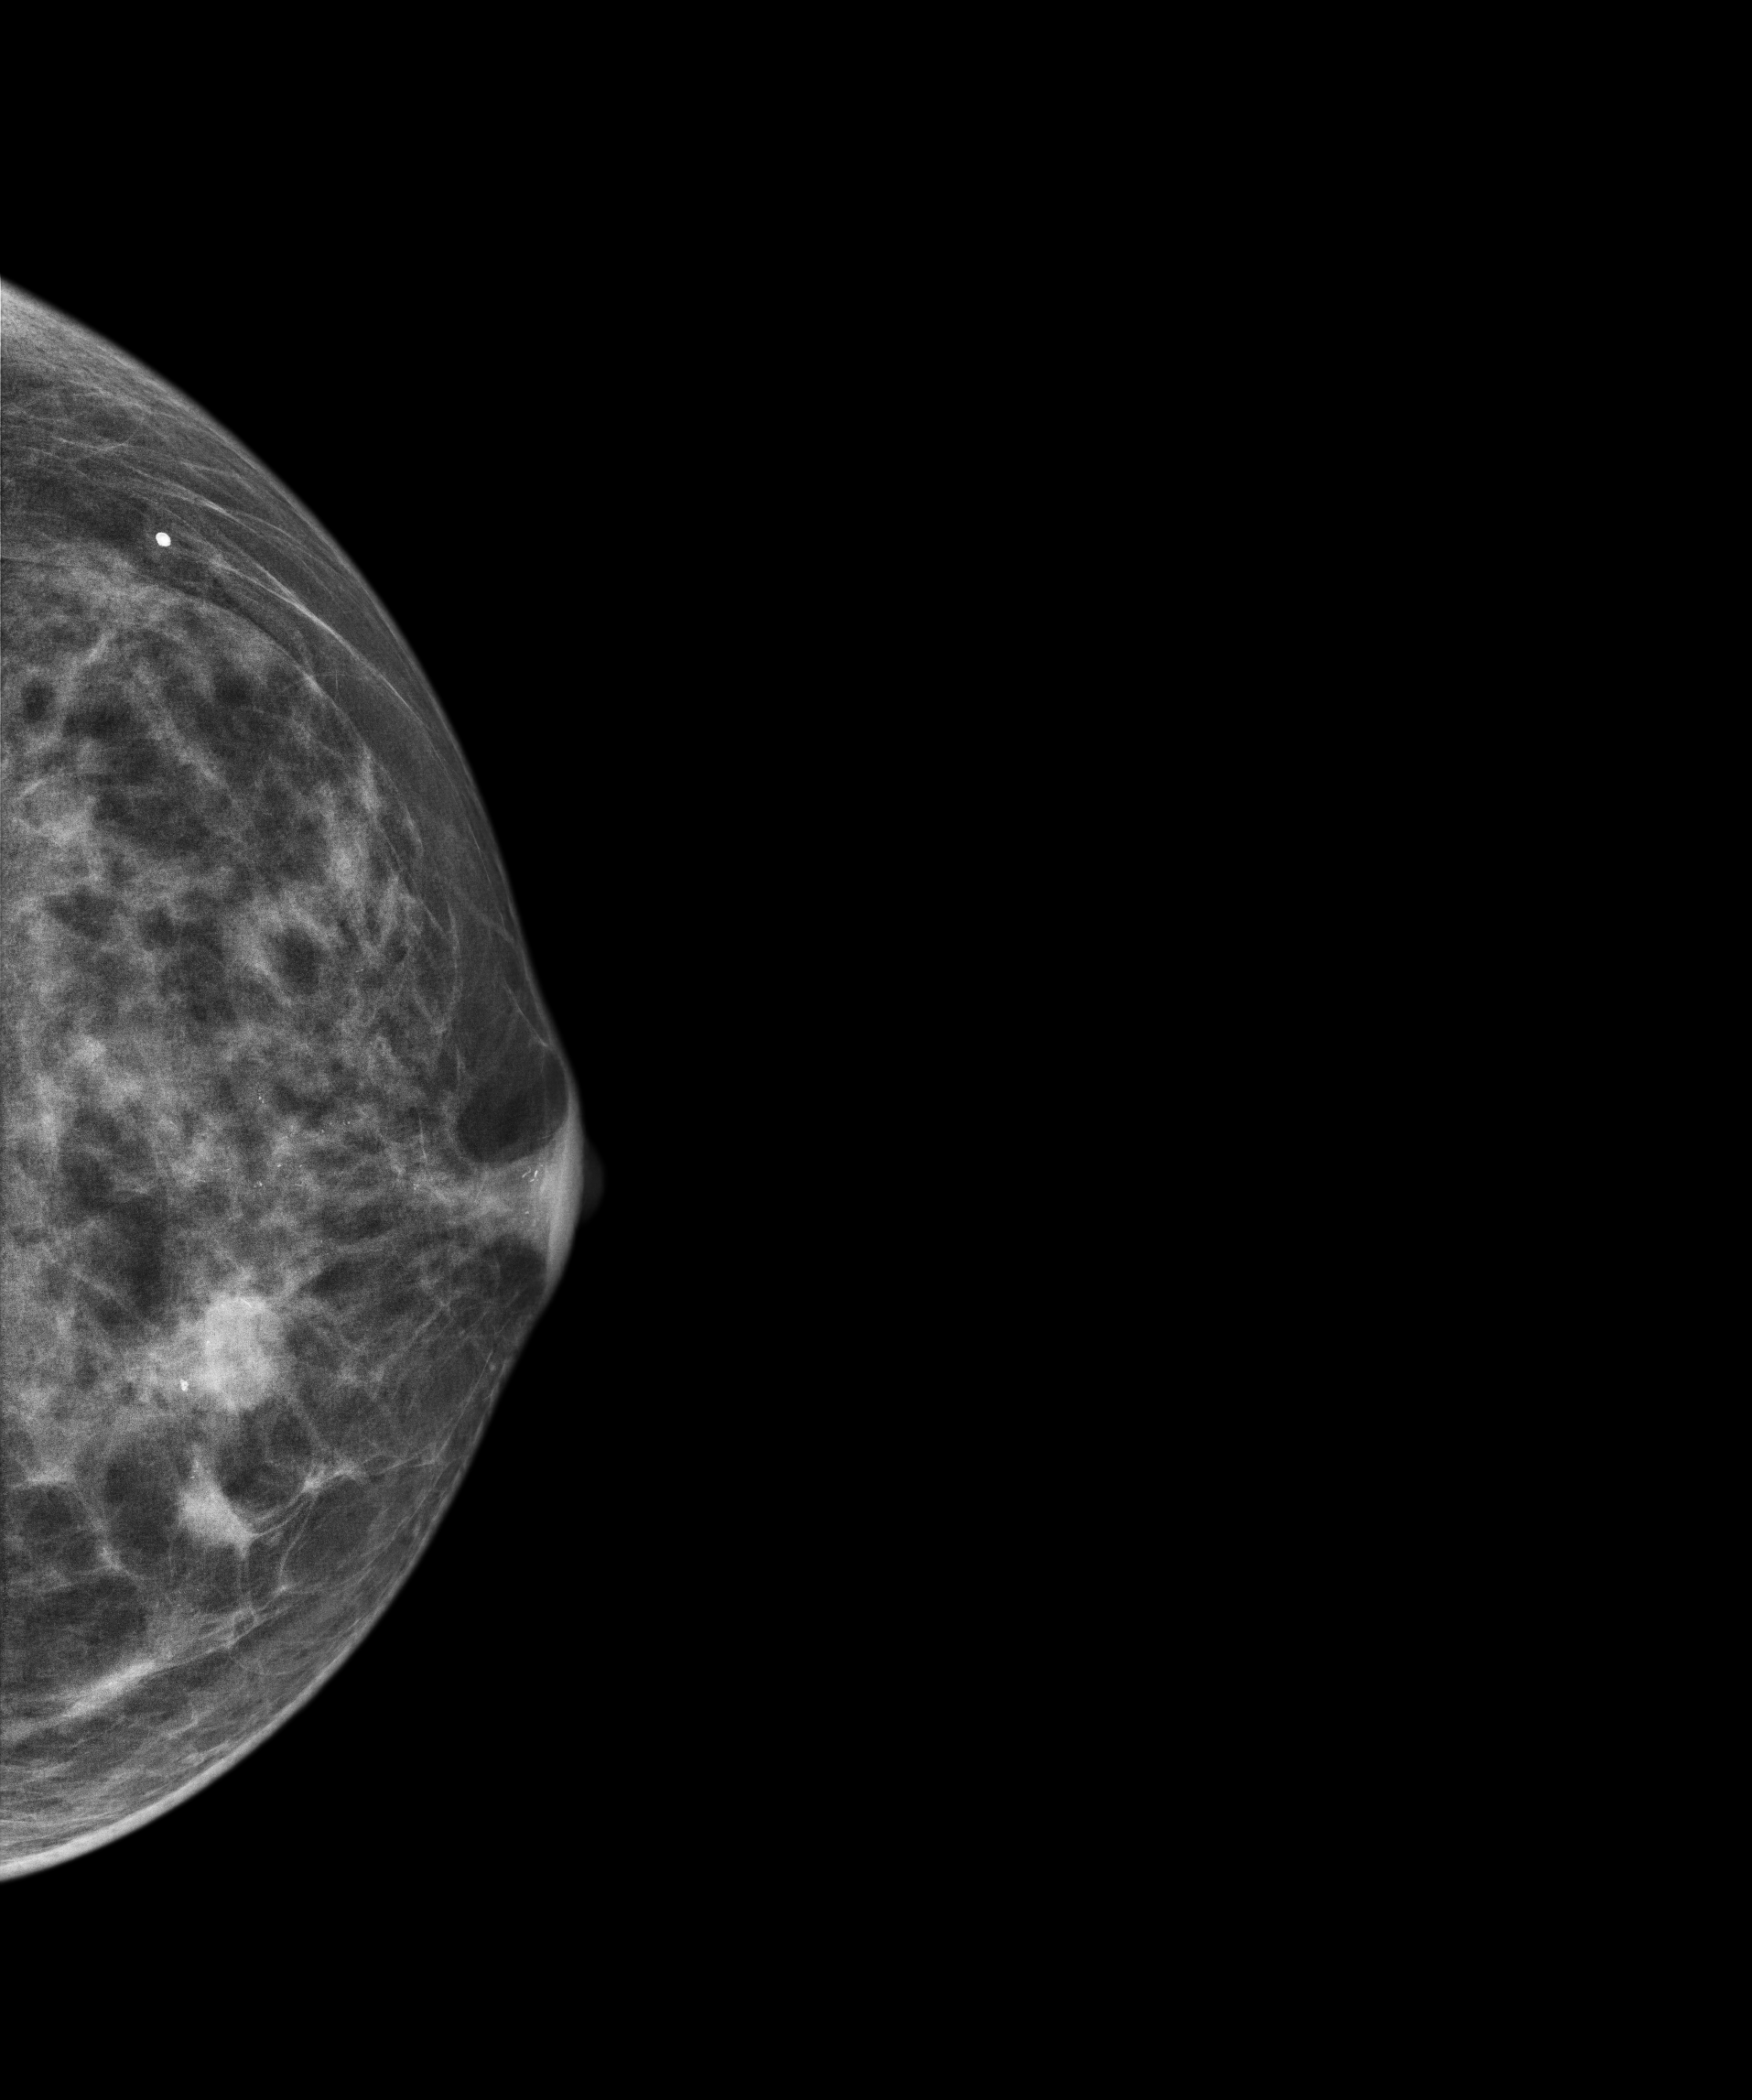
Digital mammography. Left breast, cranio-caudal projection. Patient age 57.
This breast has a mass and calcifications, histologically confirmed malignant. Molecular subtype: HER2-enriched.